Cranio-caudal mammogram of the left breast. 51-year-old patient.
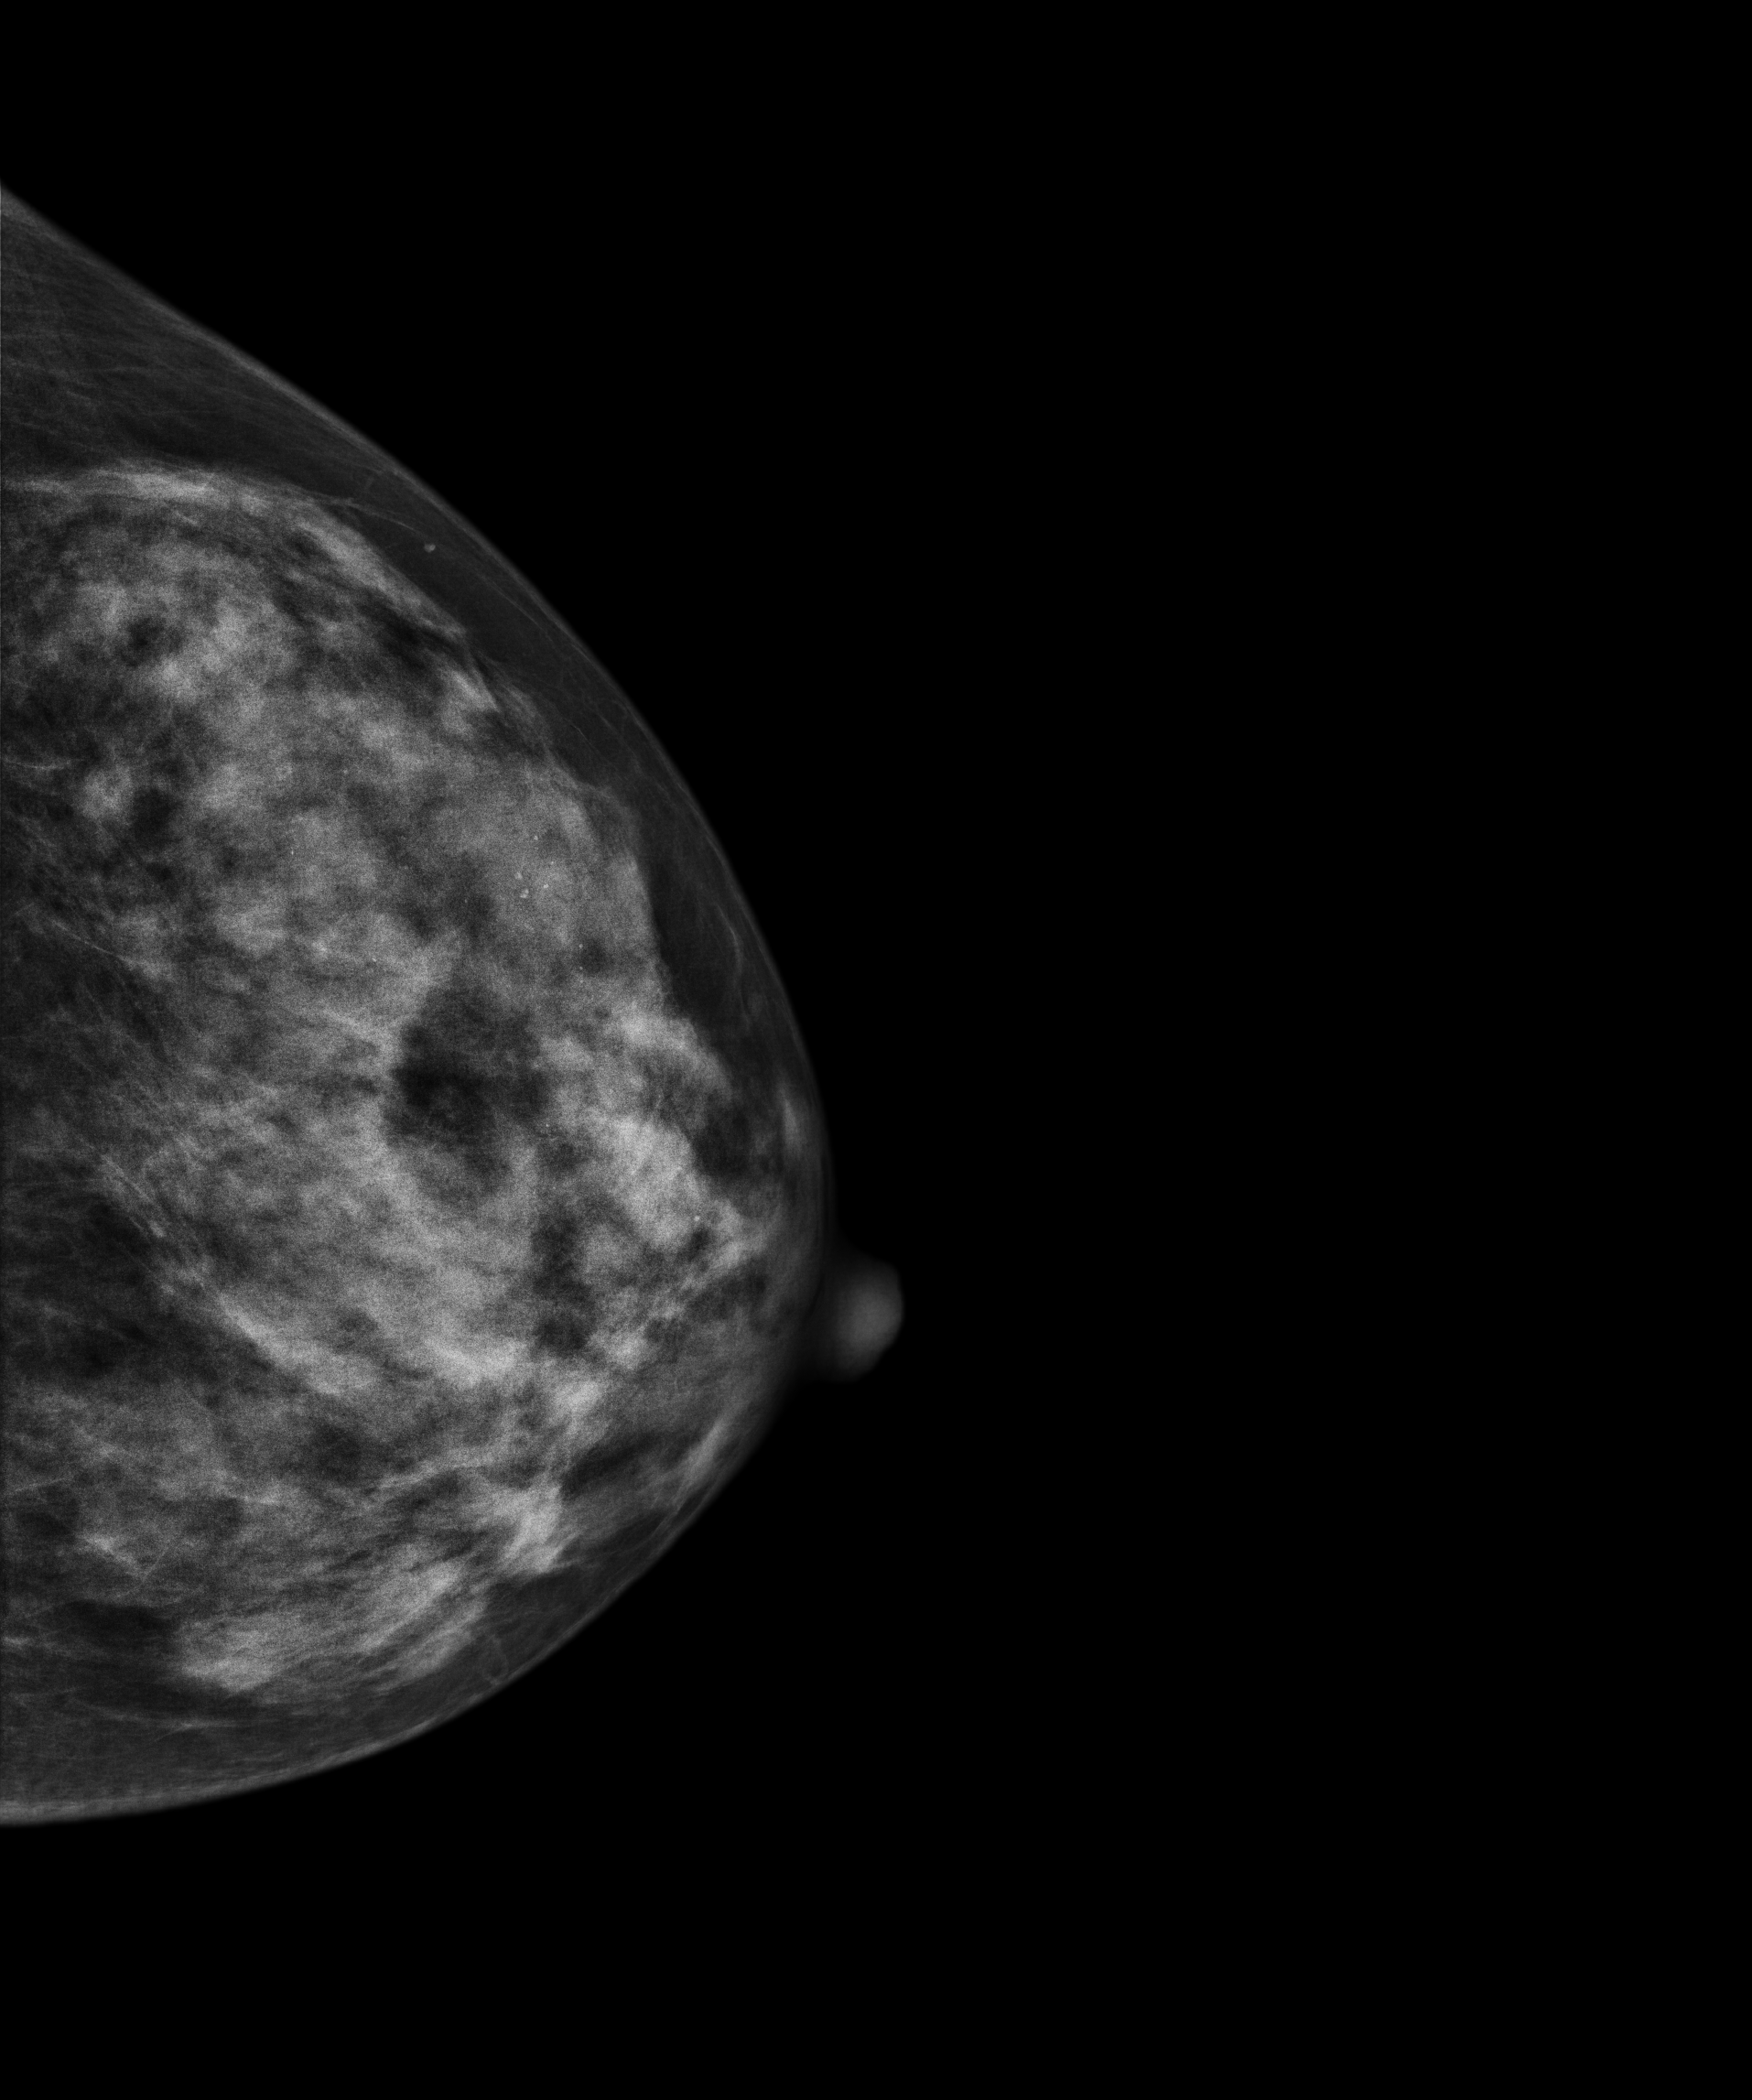
This breast has a mass and calcifications, pathology-confirmed benign.